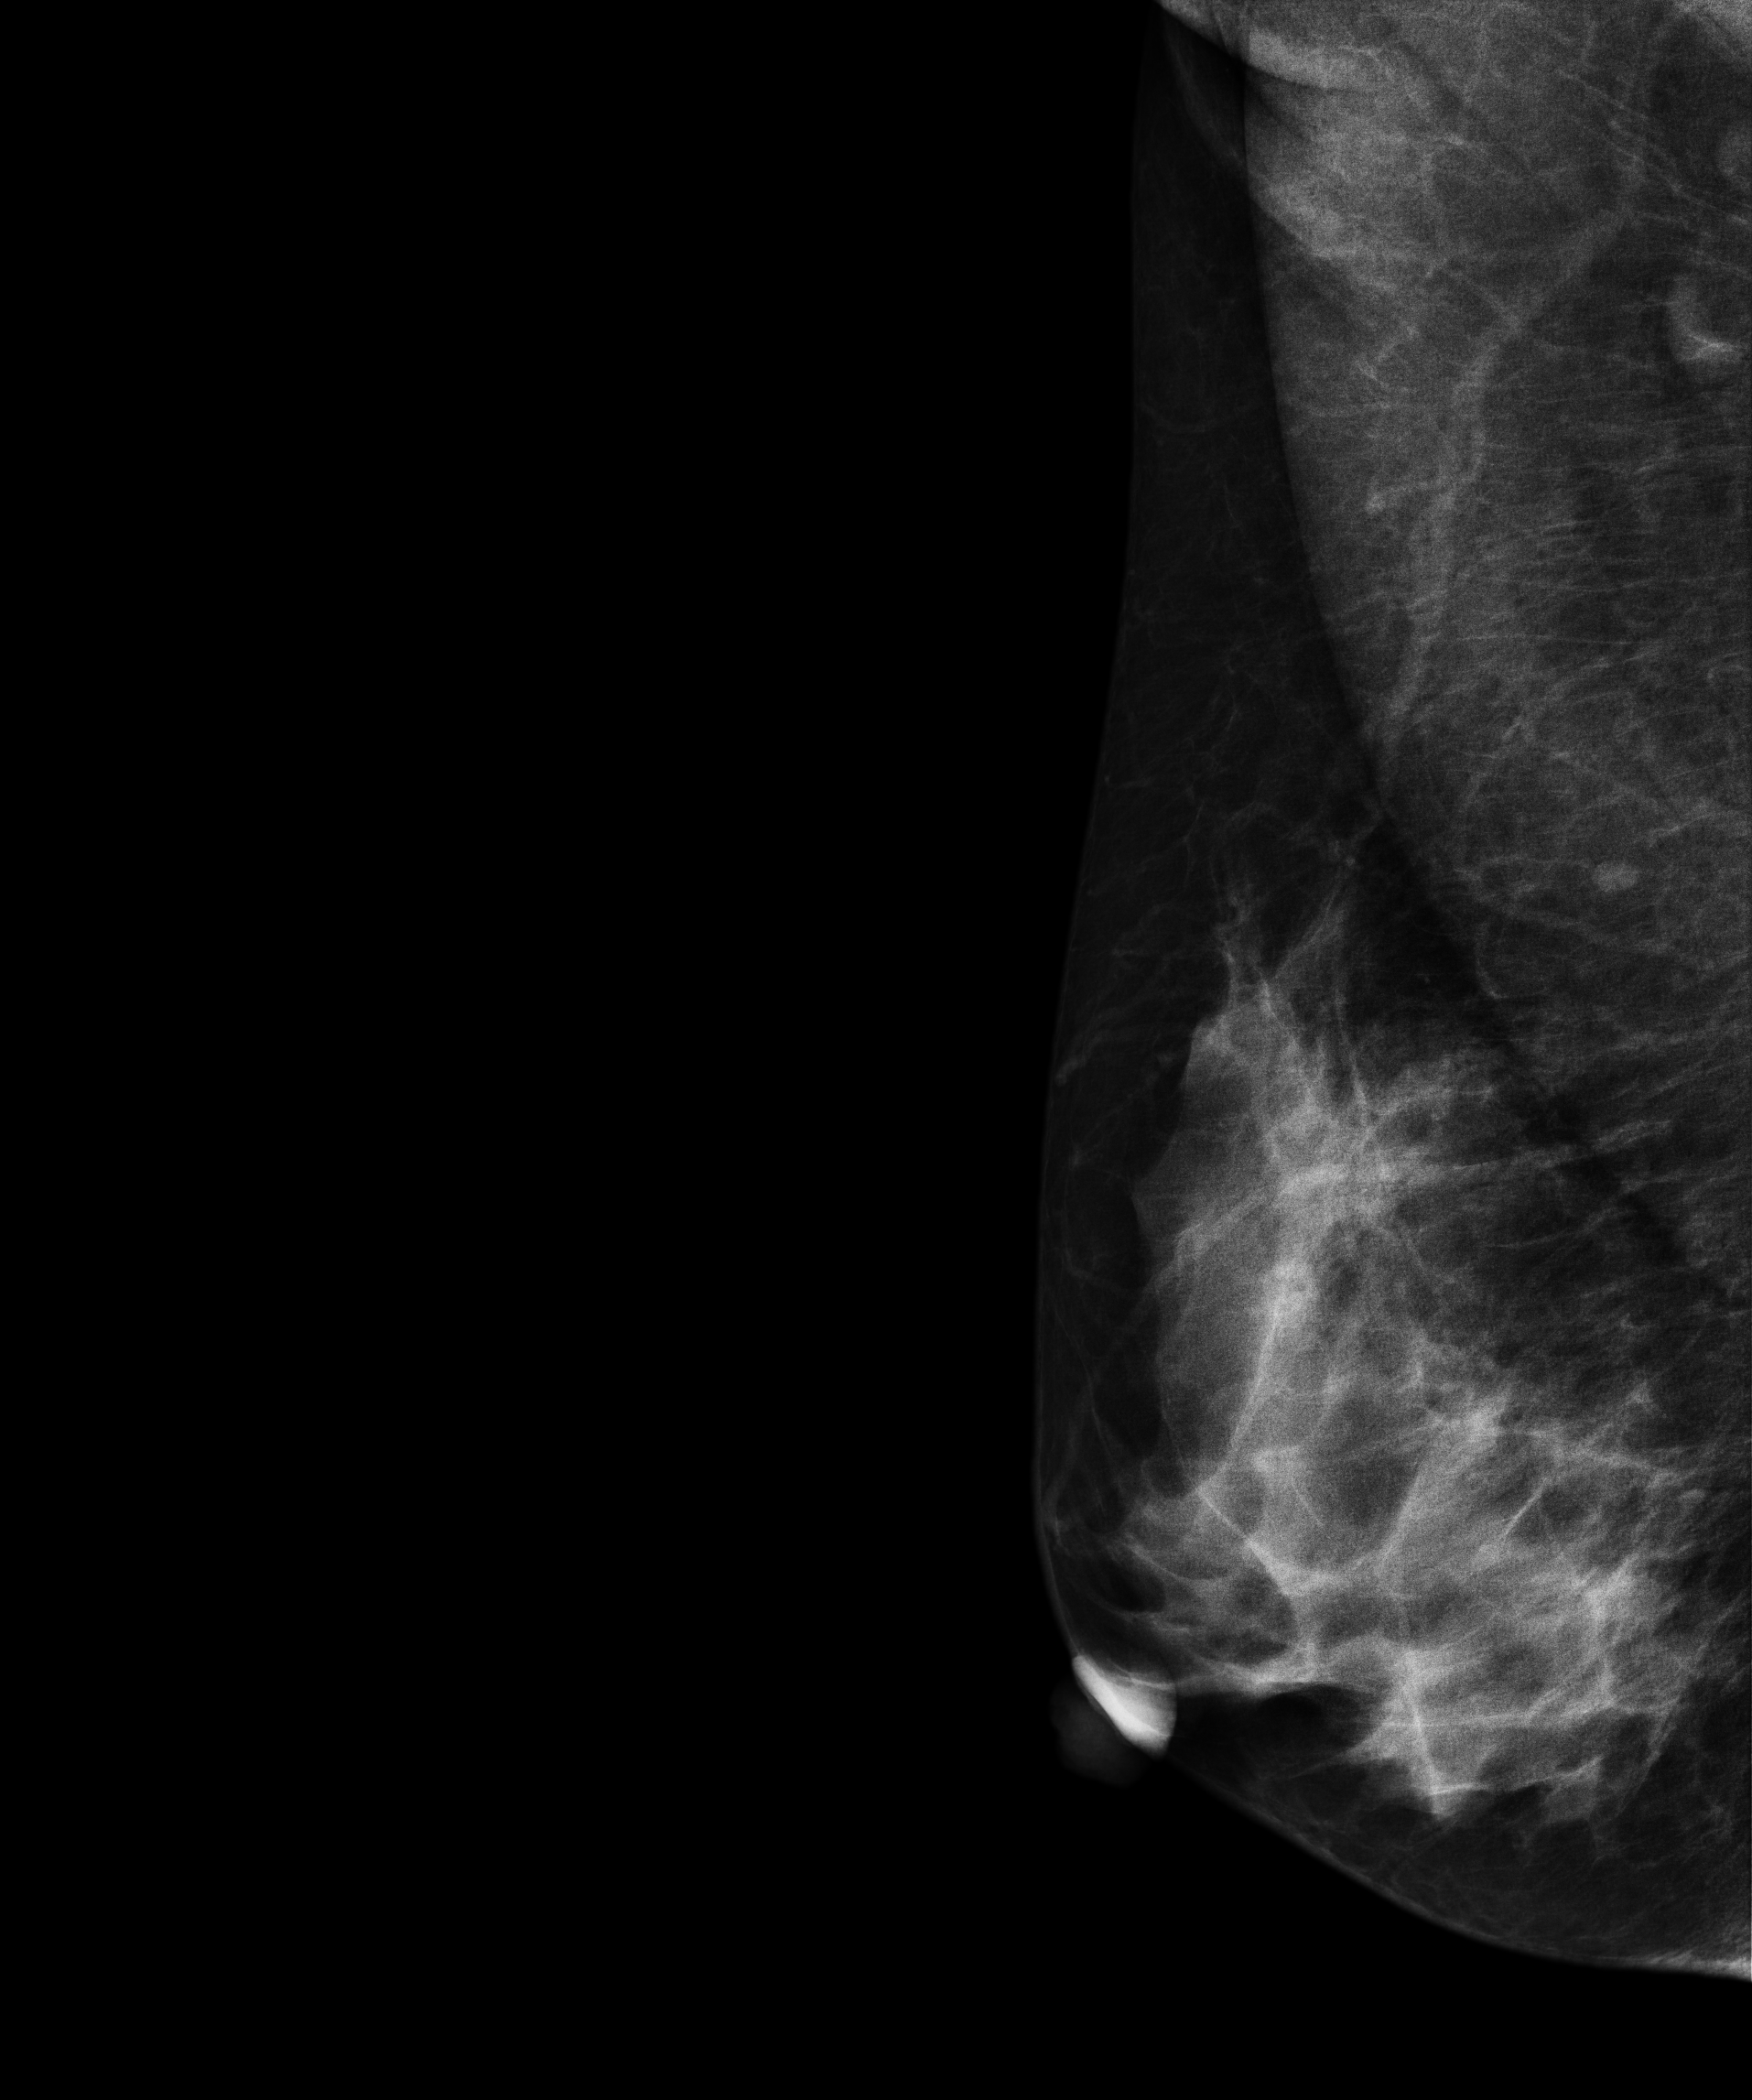
Medio-lateral oblique mammogram of the right breast. 35-year-old patient.
Contralateral breast — no documented abnormality on this side.